Right-breast mammogram, cranio-caudal. 49-year-old patient.
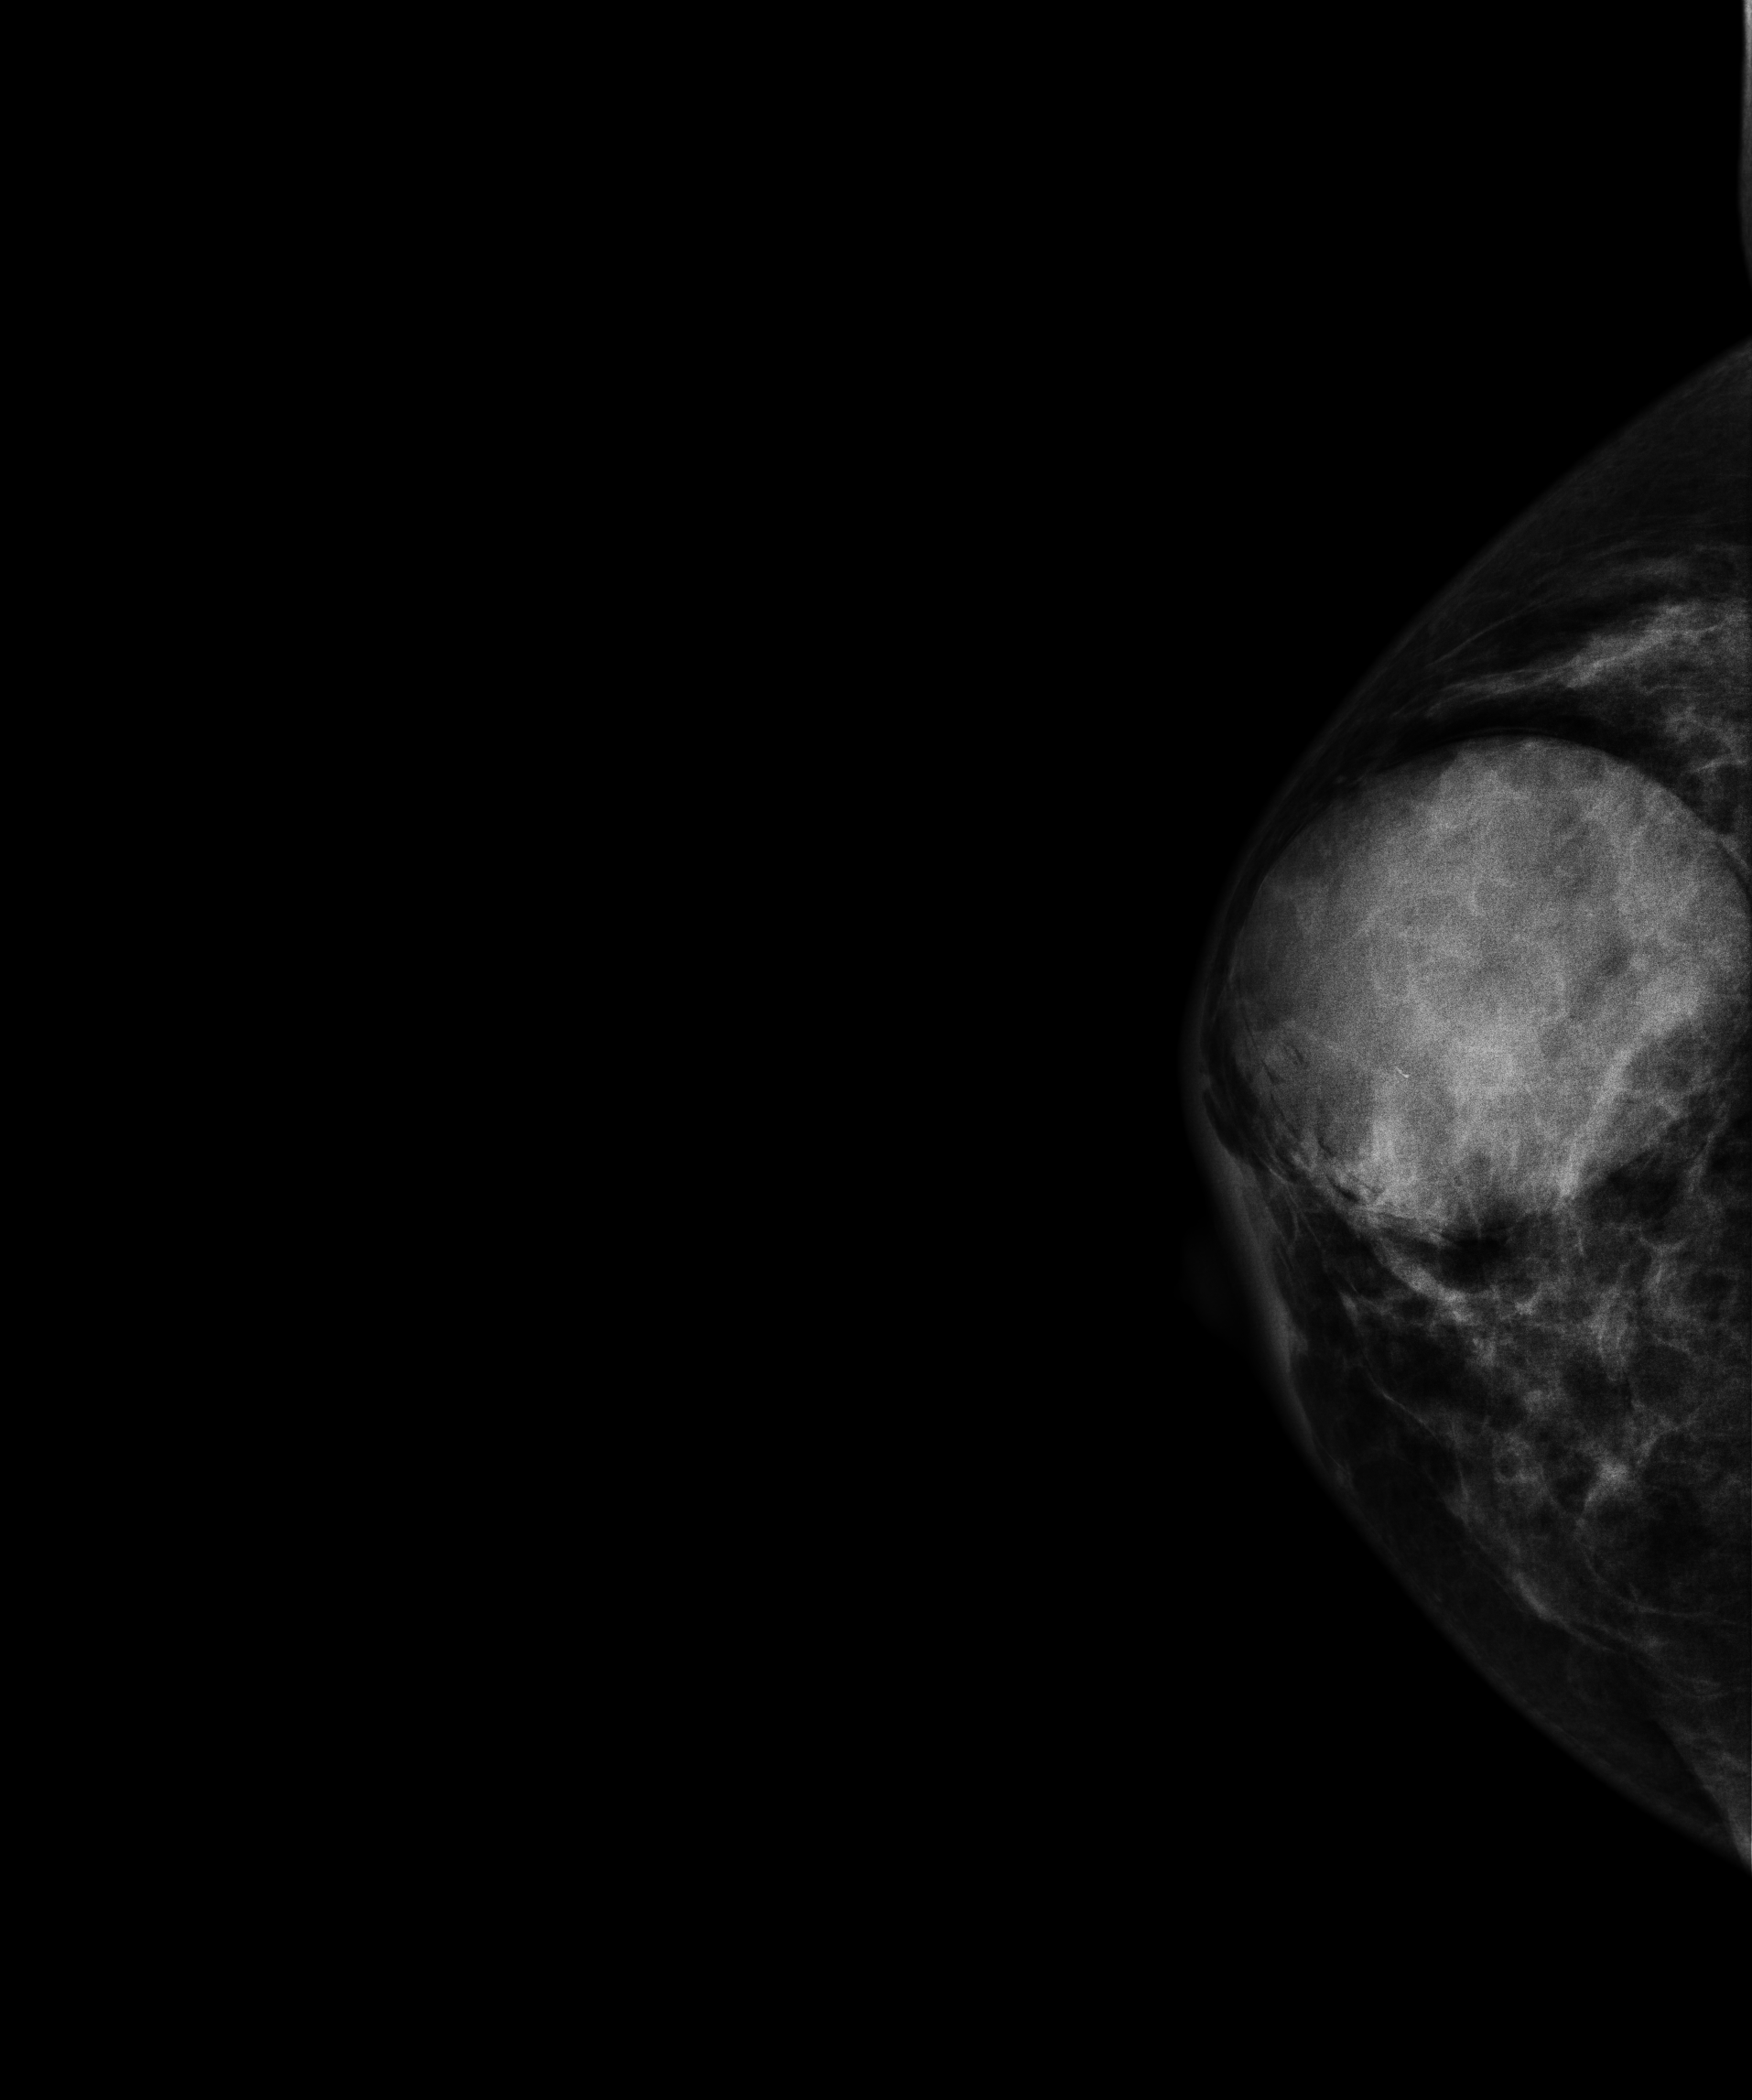
This breast has a mass, biopsy-proven benign.